Mammogram — left MLO. 46 y/o patient.
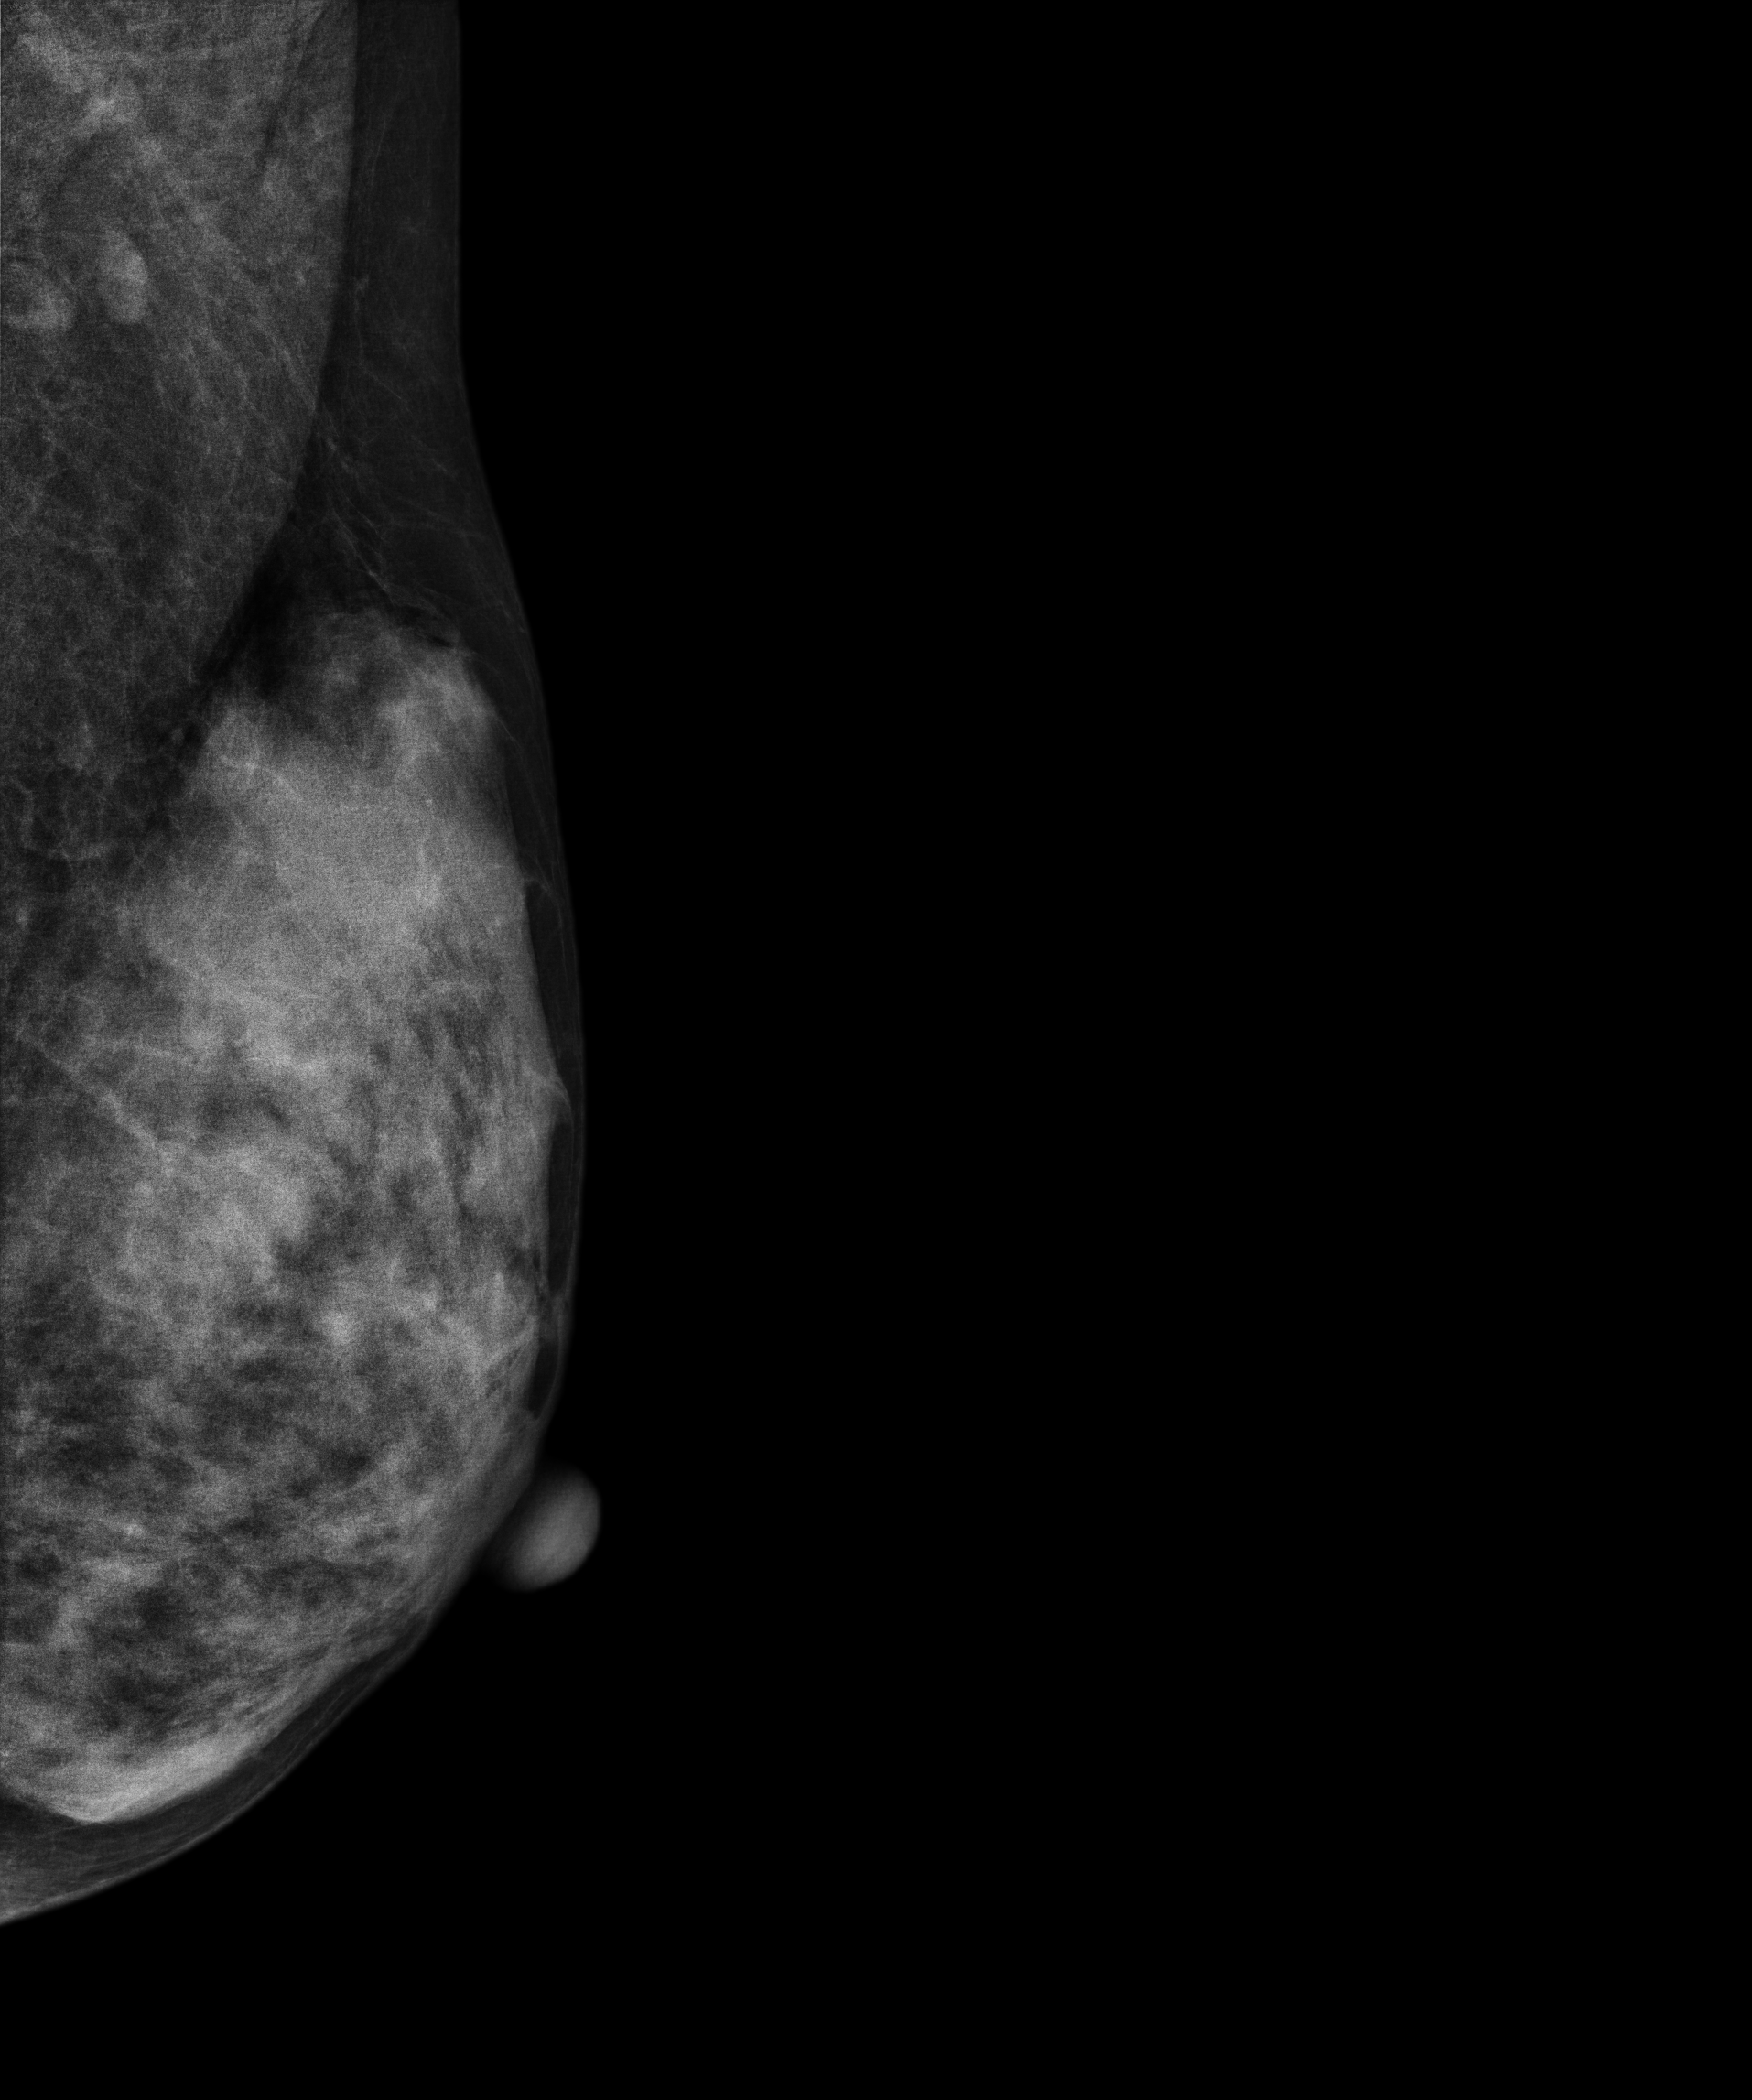
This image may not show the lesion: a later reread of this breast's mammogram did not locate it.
This breast has a mass, biopsy-confirmed benign.